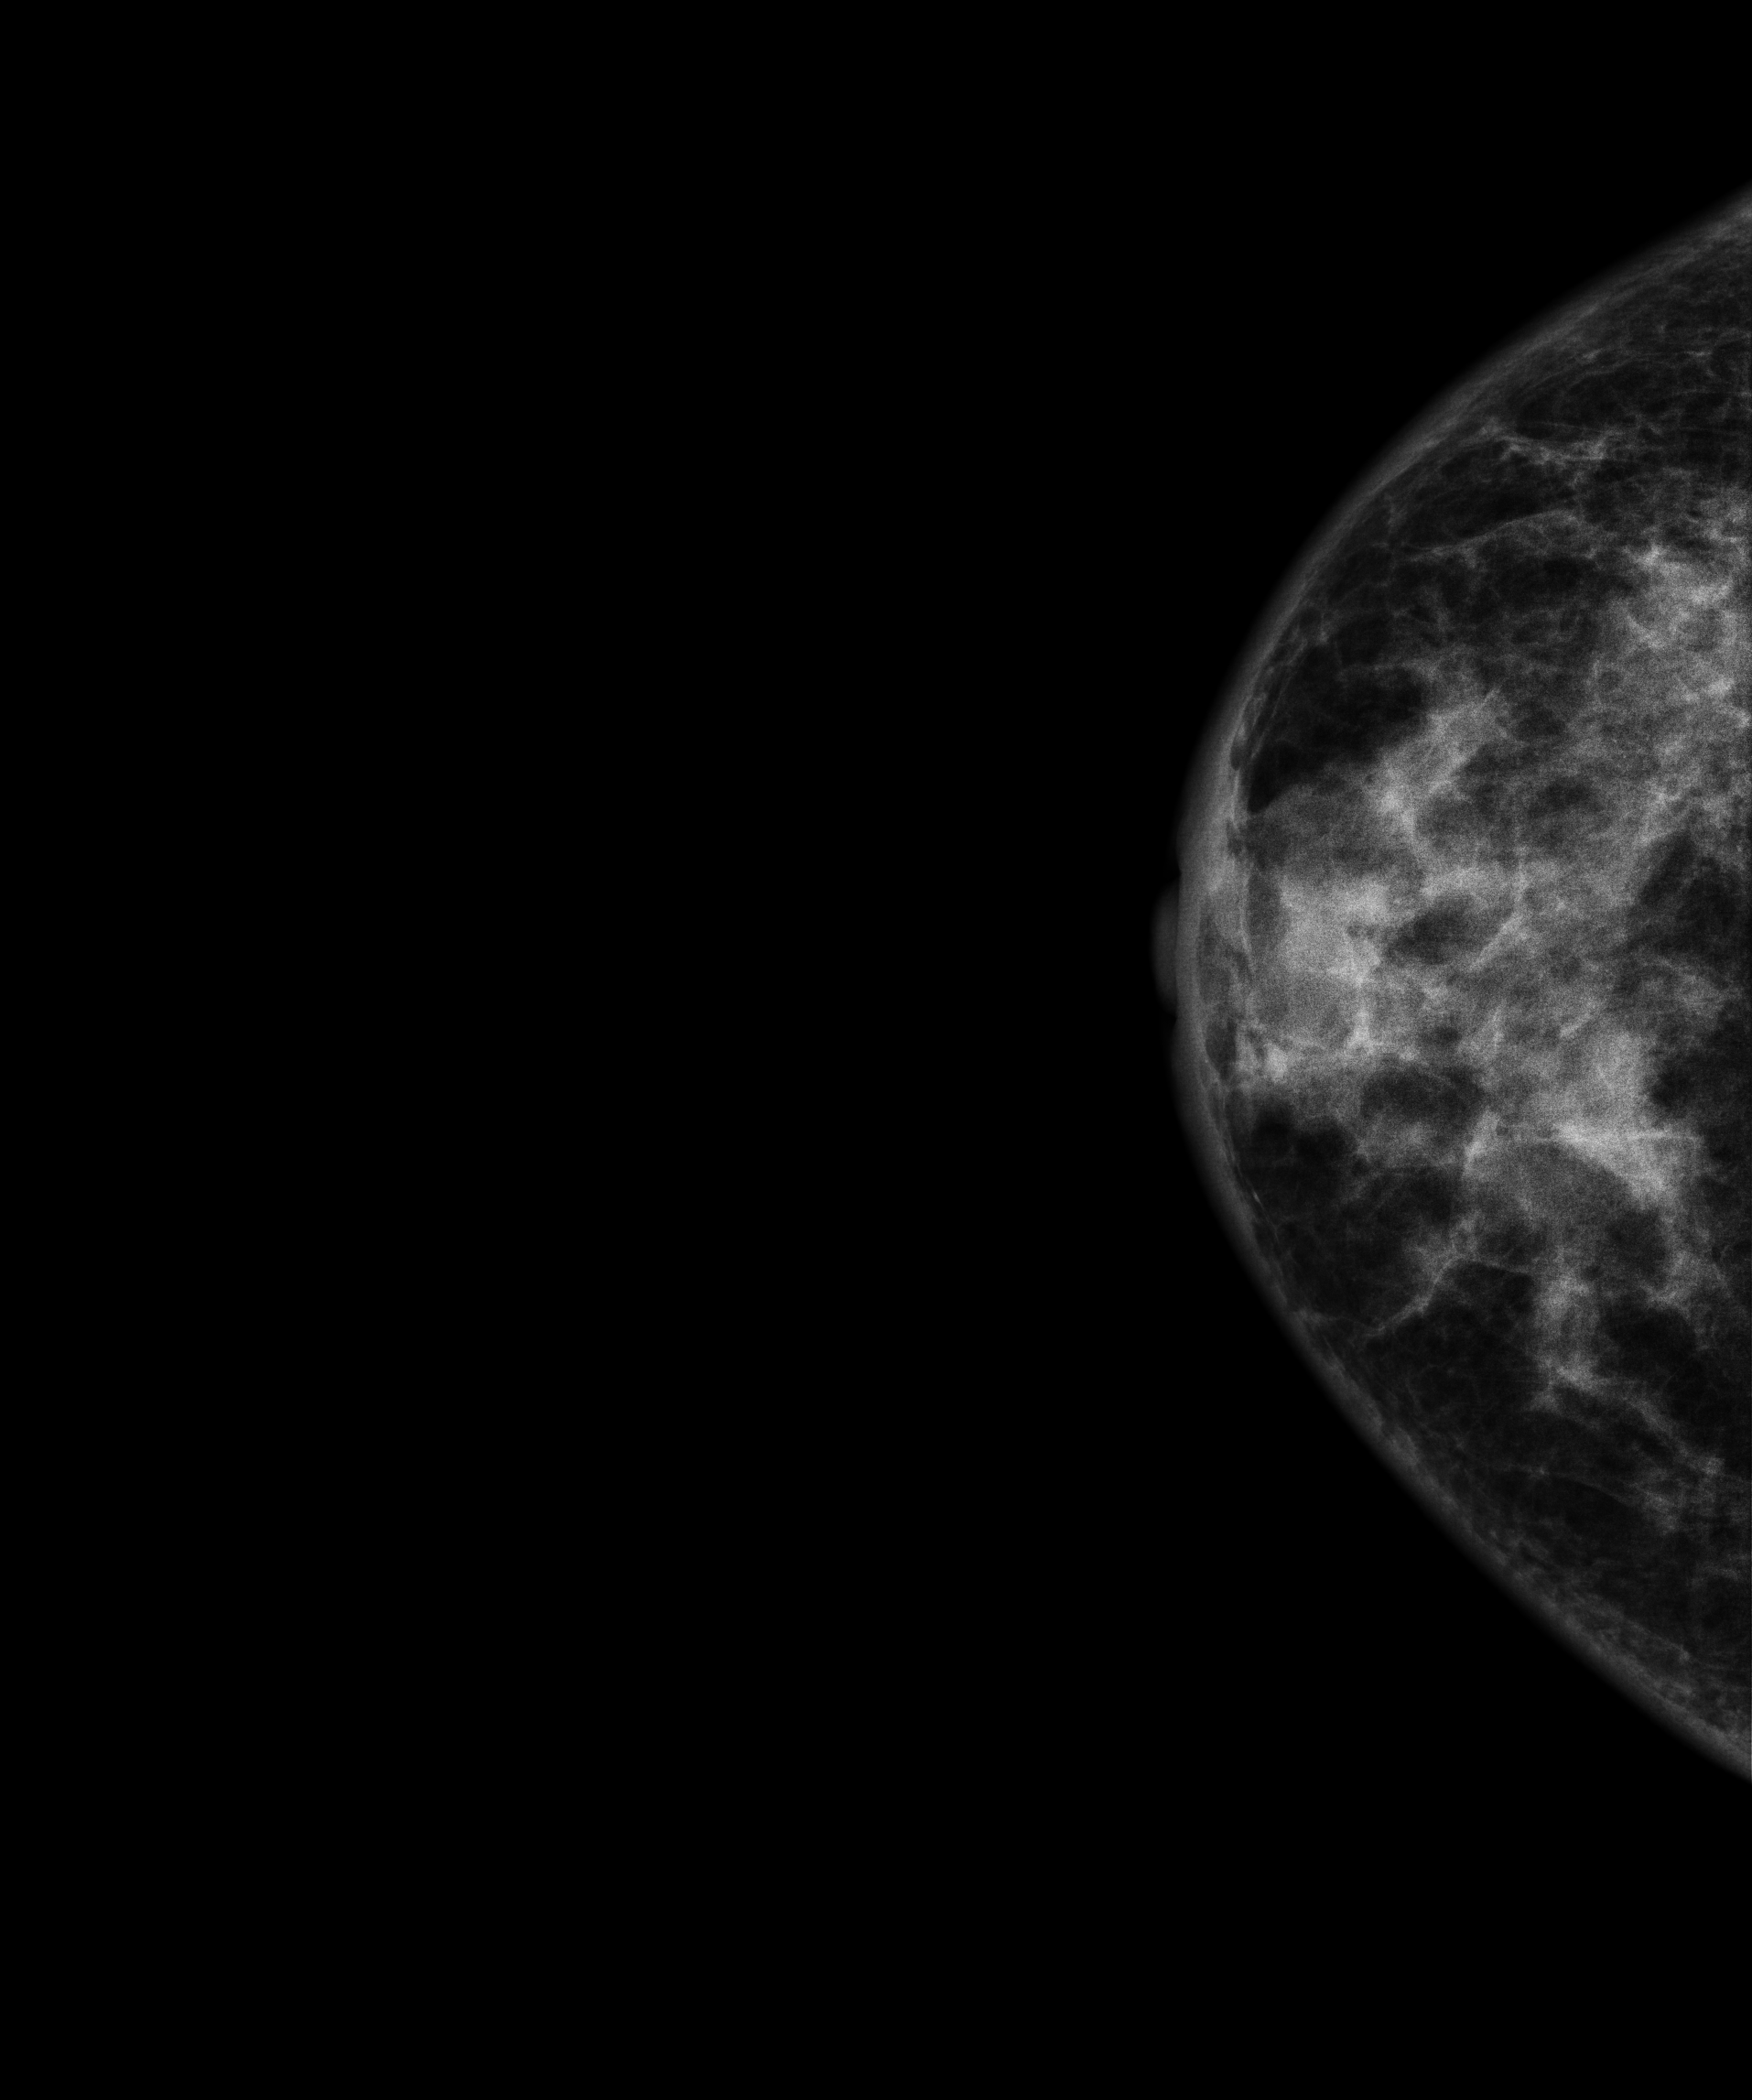
Mammogram, right breast, CC view. 49 y/o patient.
This breast has a mass and calcifications, biopsy-proven malignant. Molecular subtype: luminal B.